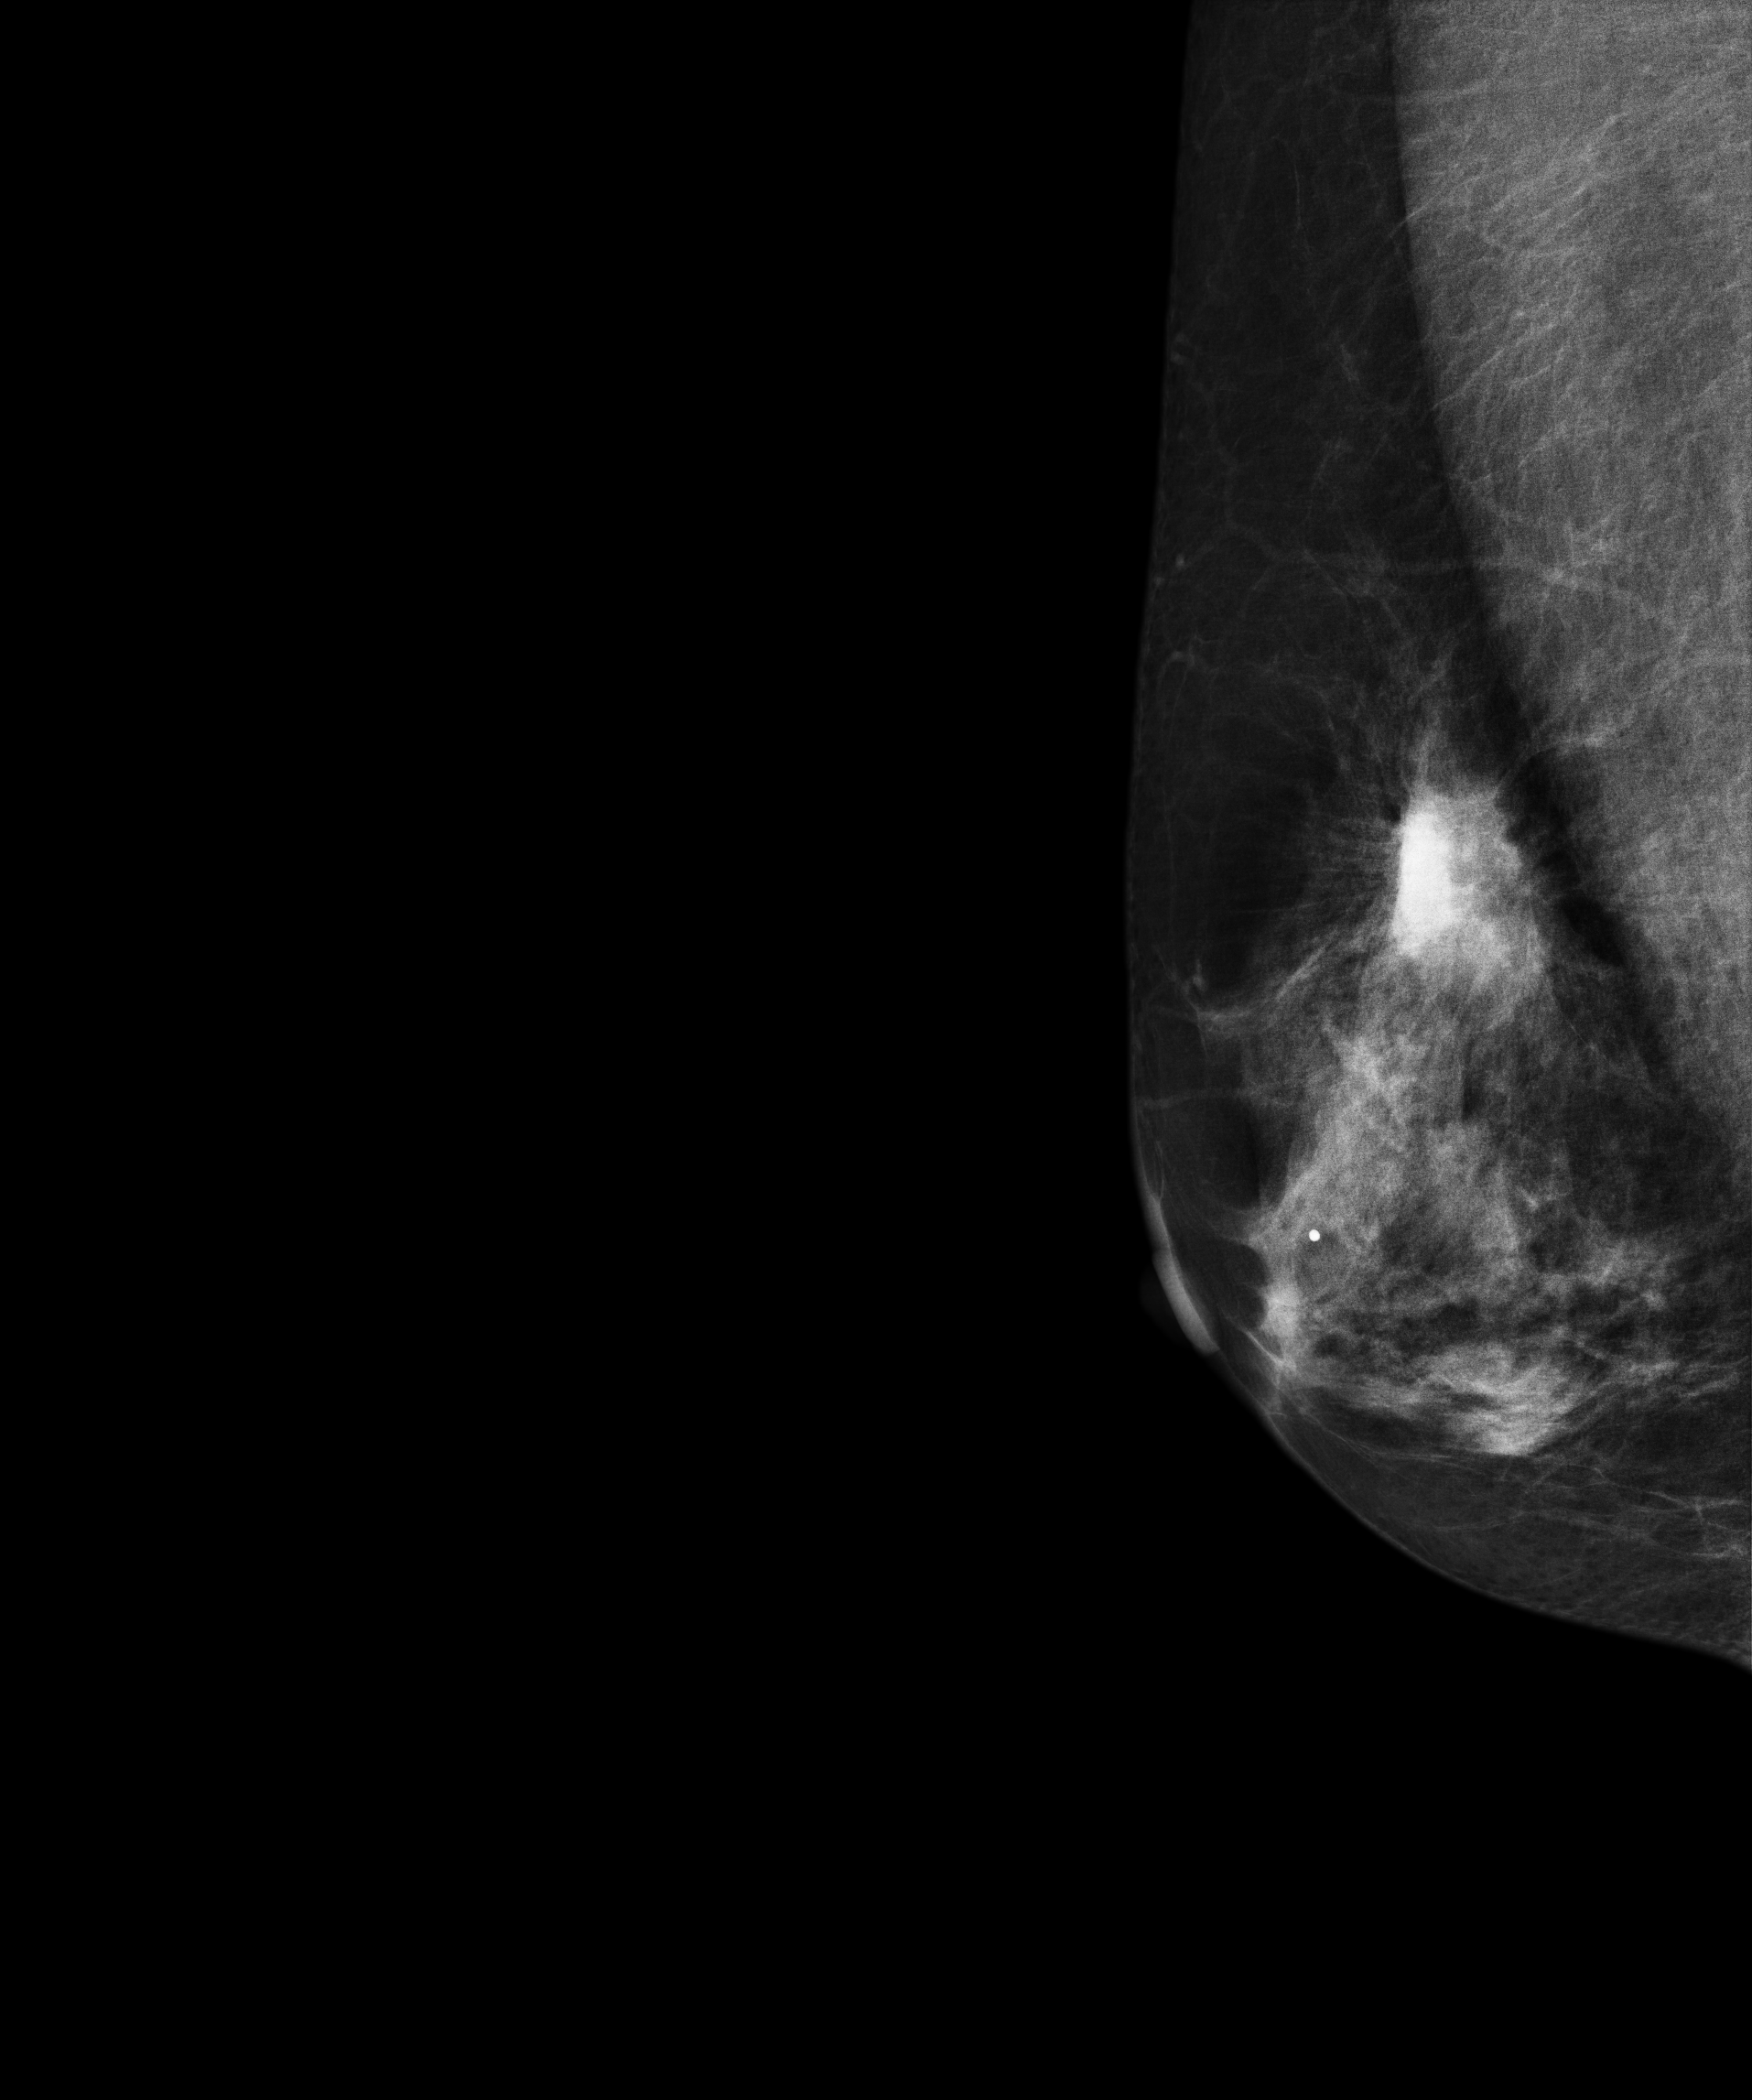
Mammogram, right breast, medio-lateral oblique view. 58 y/o patient.
This breast has a mass, pathology-confirmed malignant.